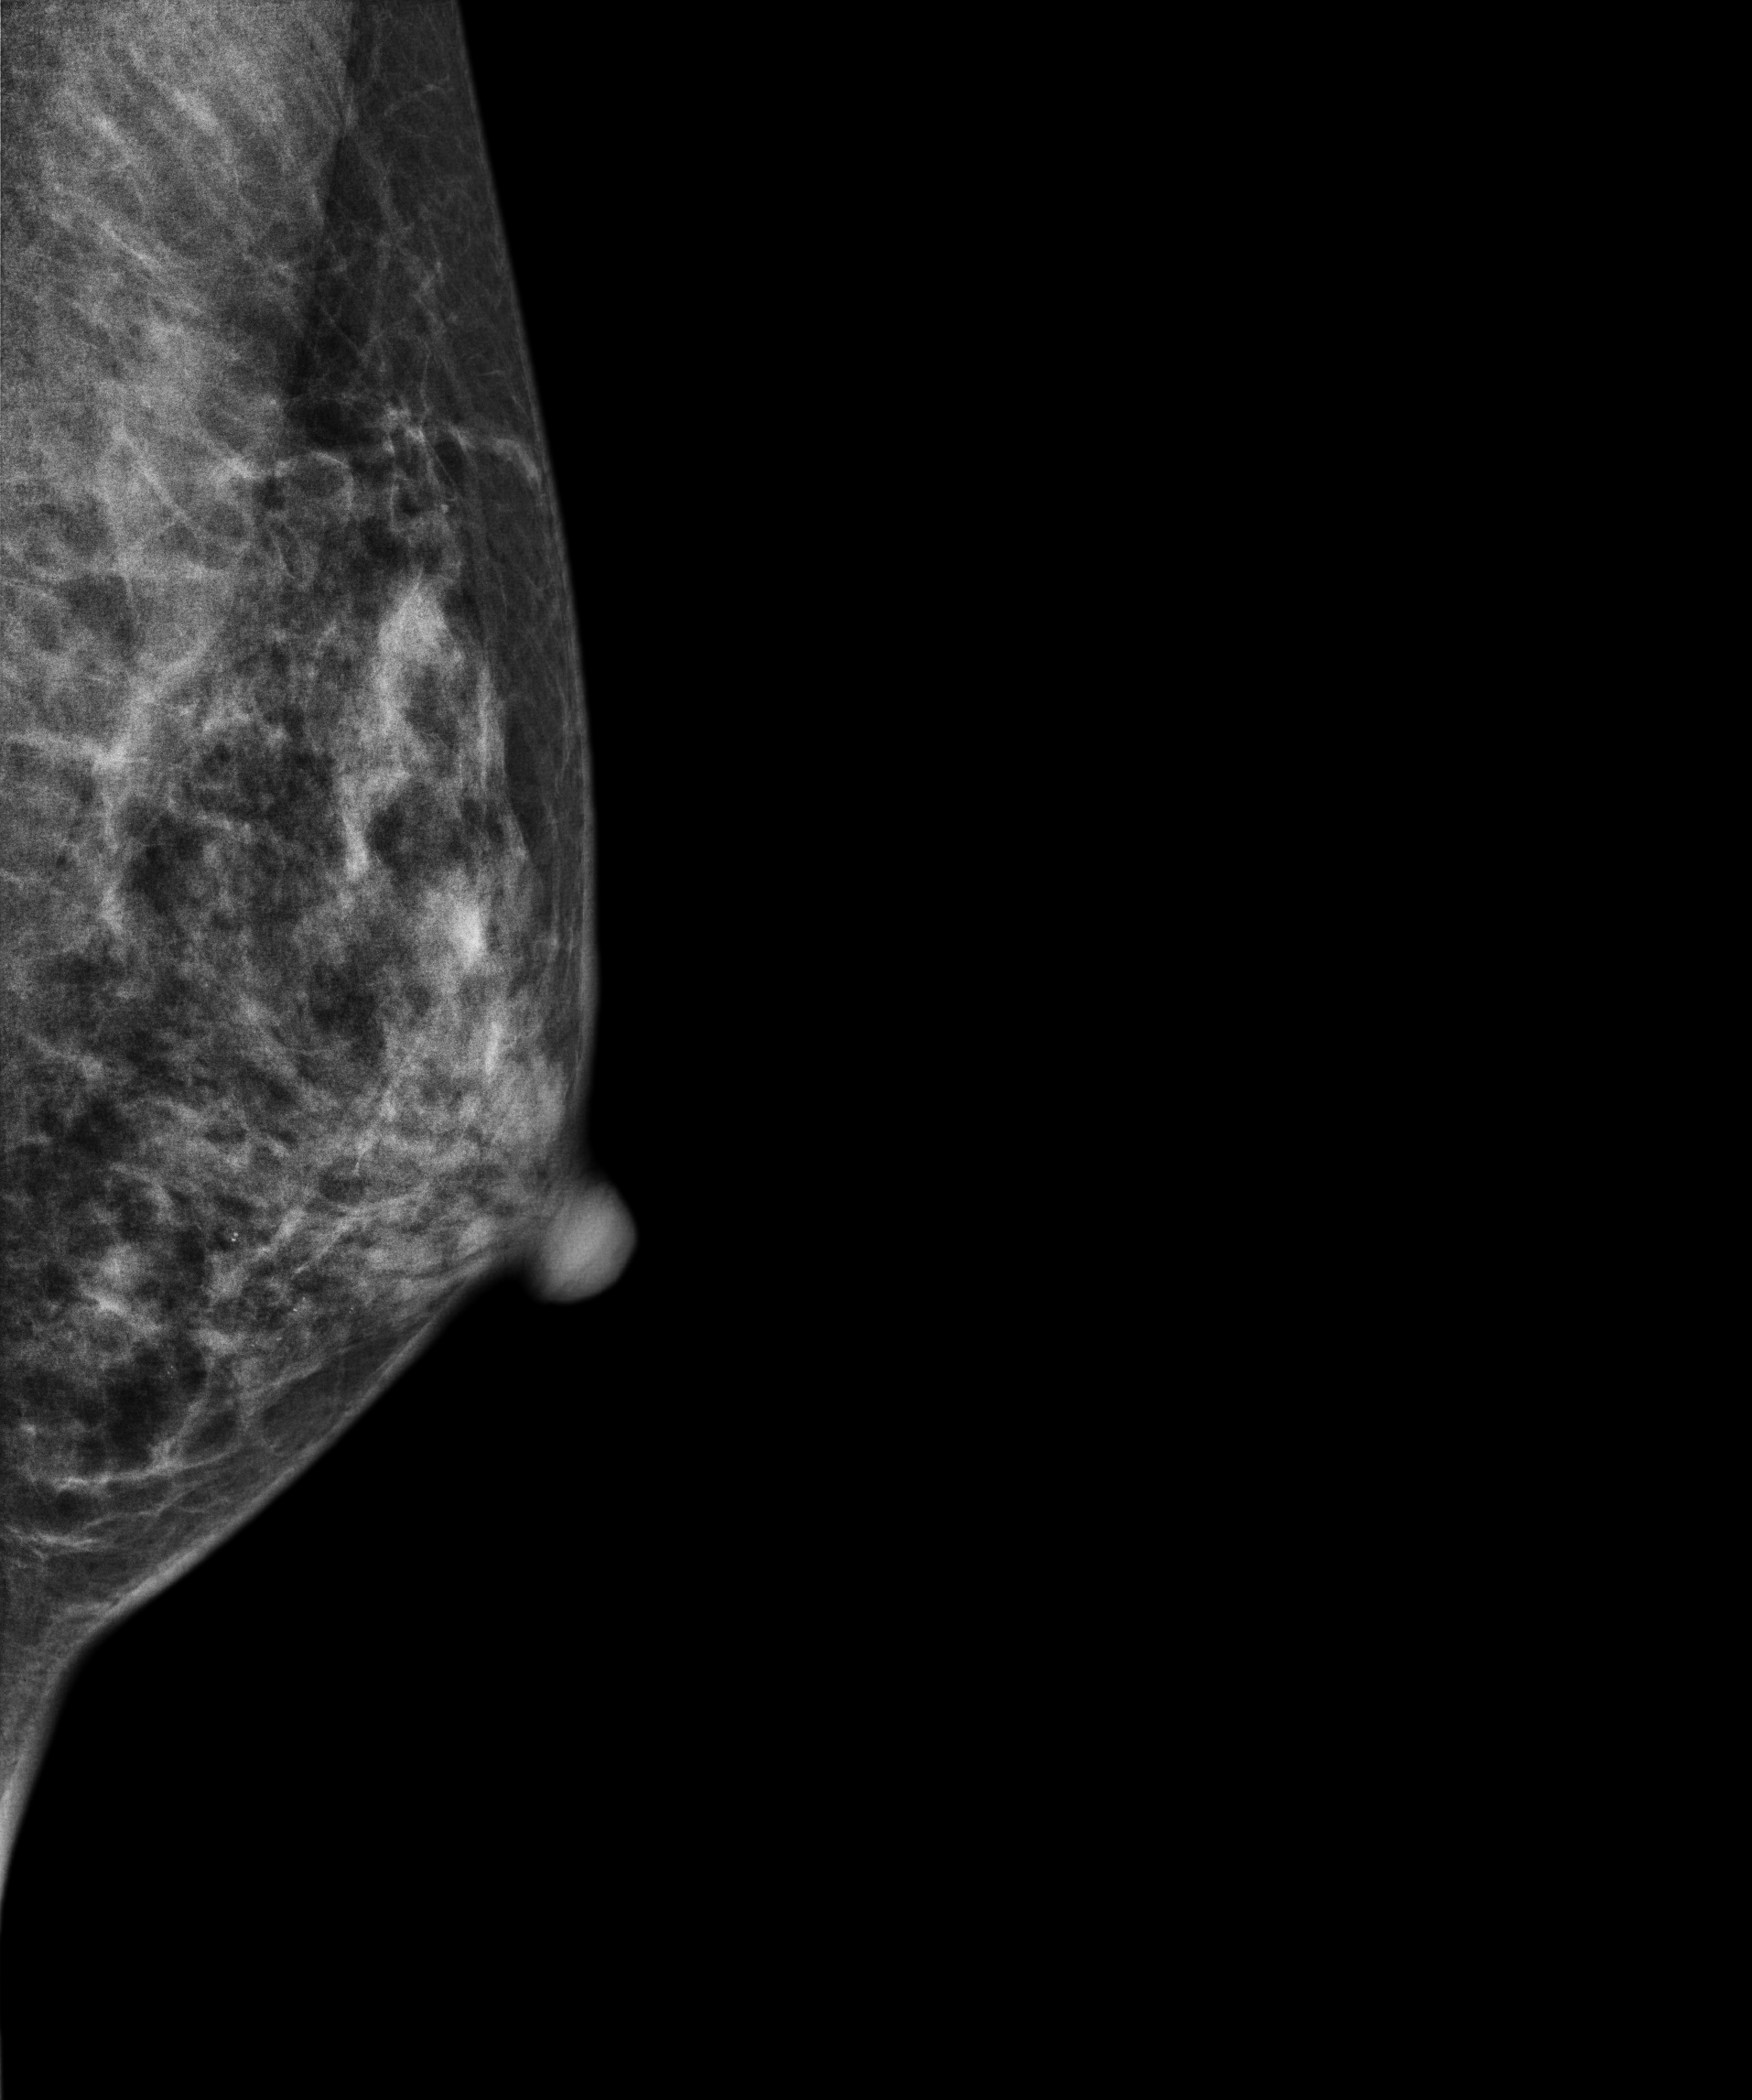
Mammogram — left MLO. Patient age 39.
This breast has calcifications, histologically confirmed malignant.